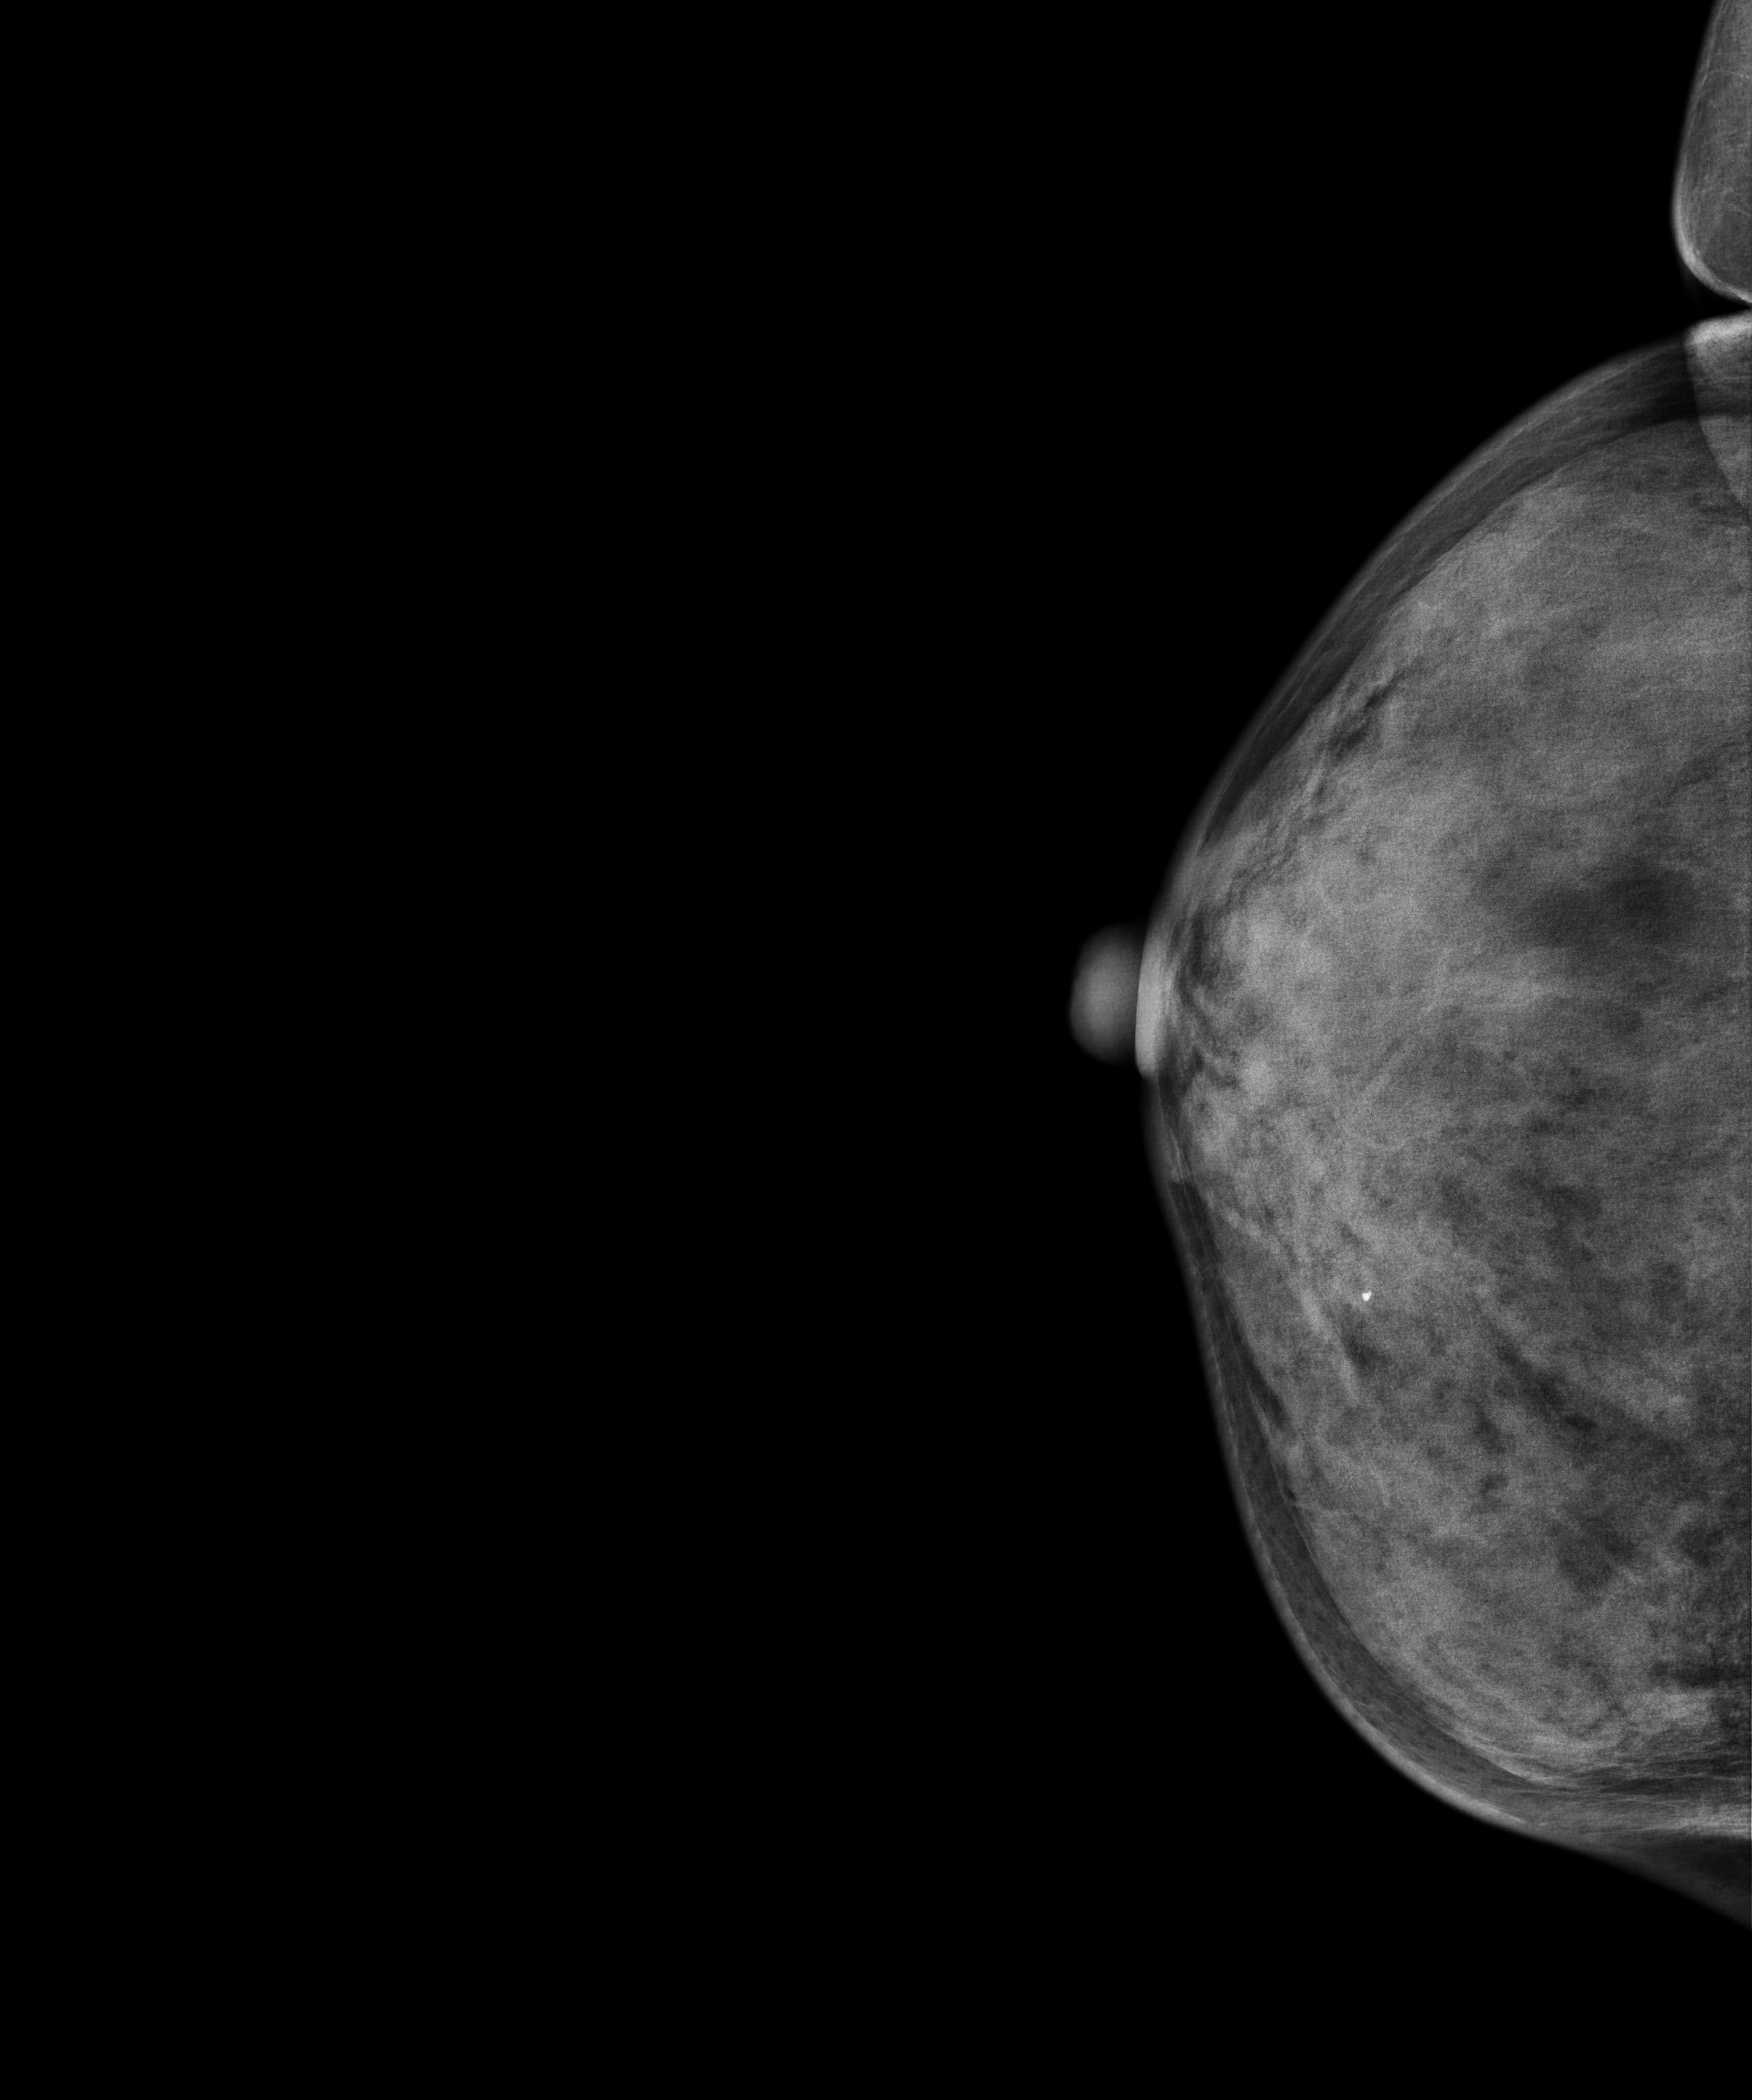
Mammogram — right cranio-caudal. 42 y/o patient.
Contralateral breast — no documented abnormality on this side.